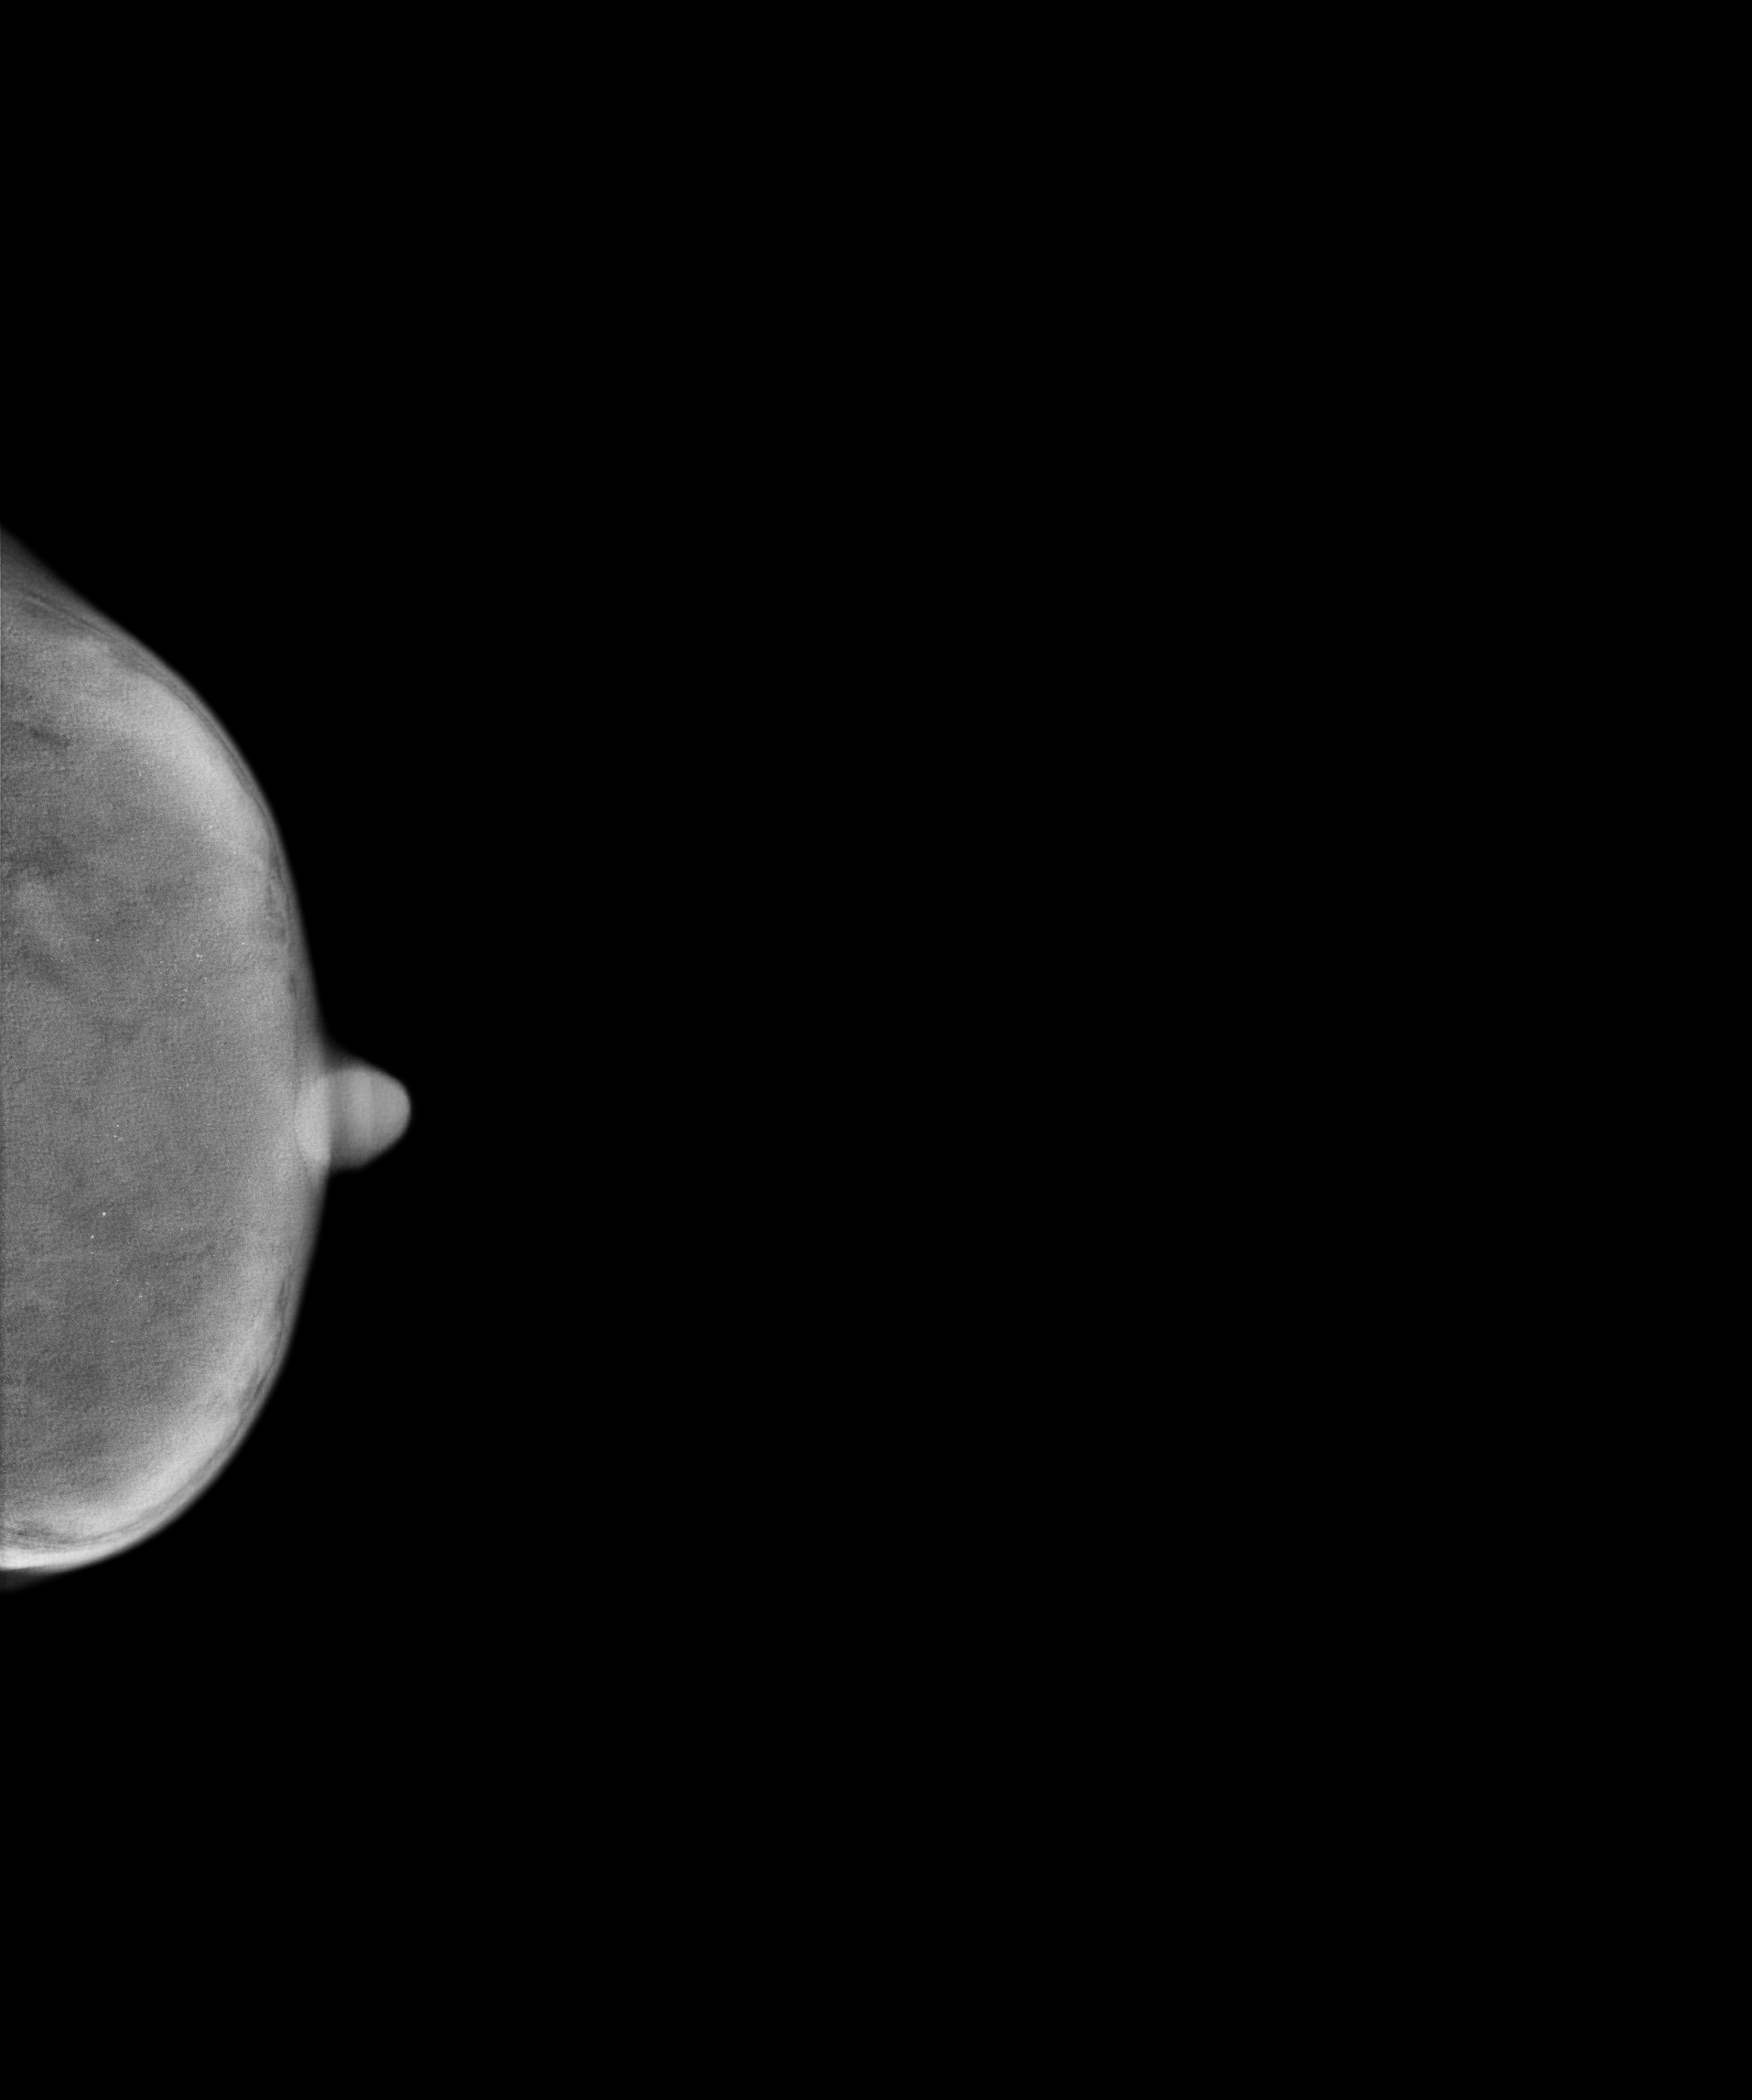
Left-breast mammogram, cranio-caudal. 41-year-old patient.
This breast has calcifications, pathology-confirmed benign.